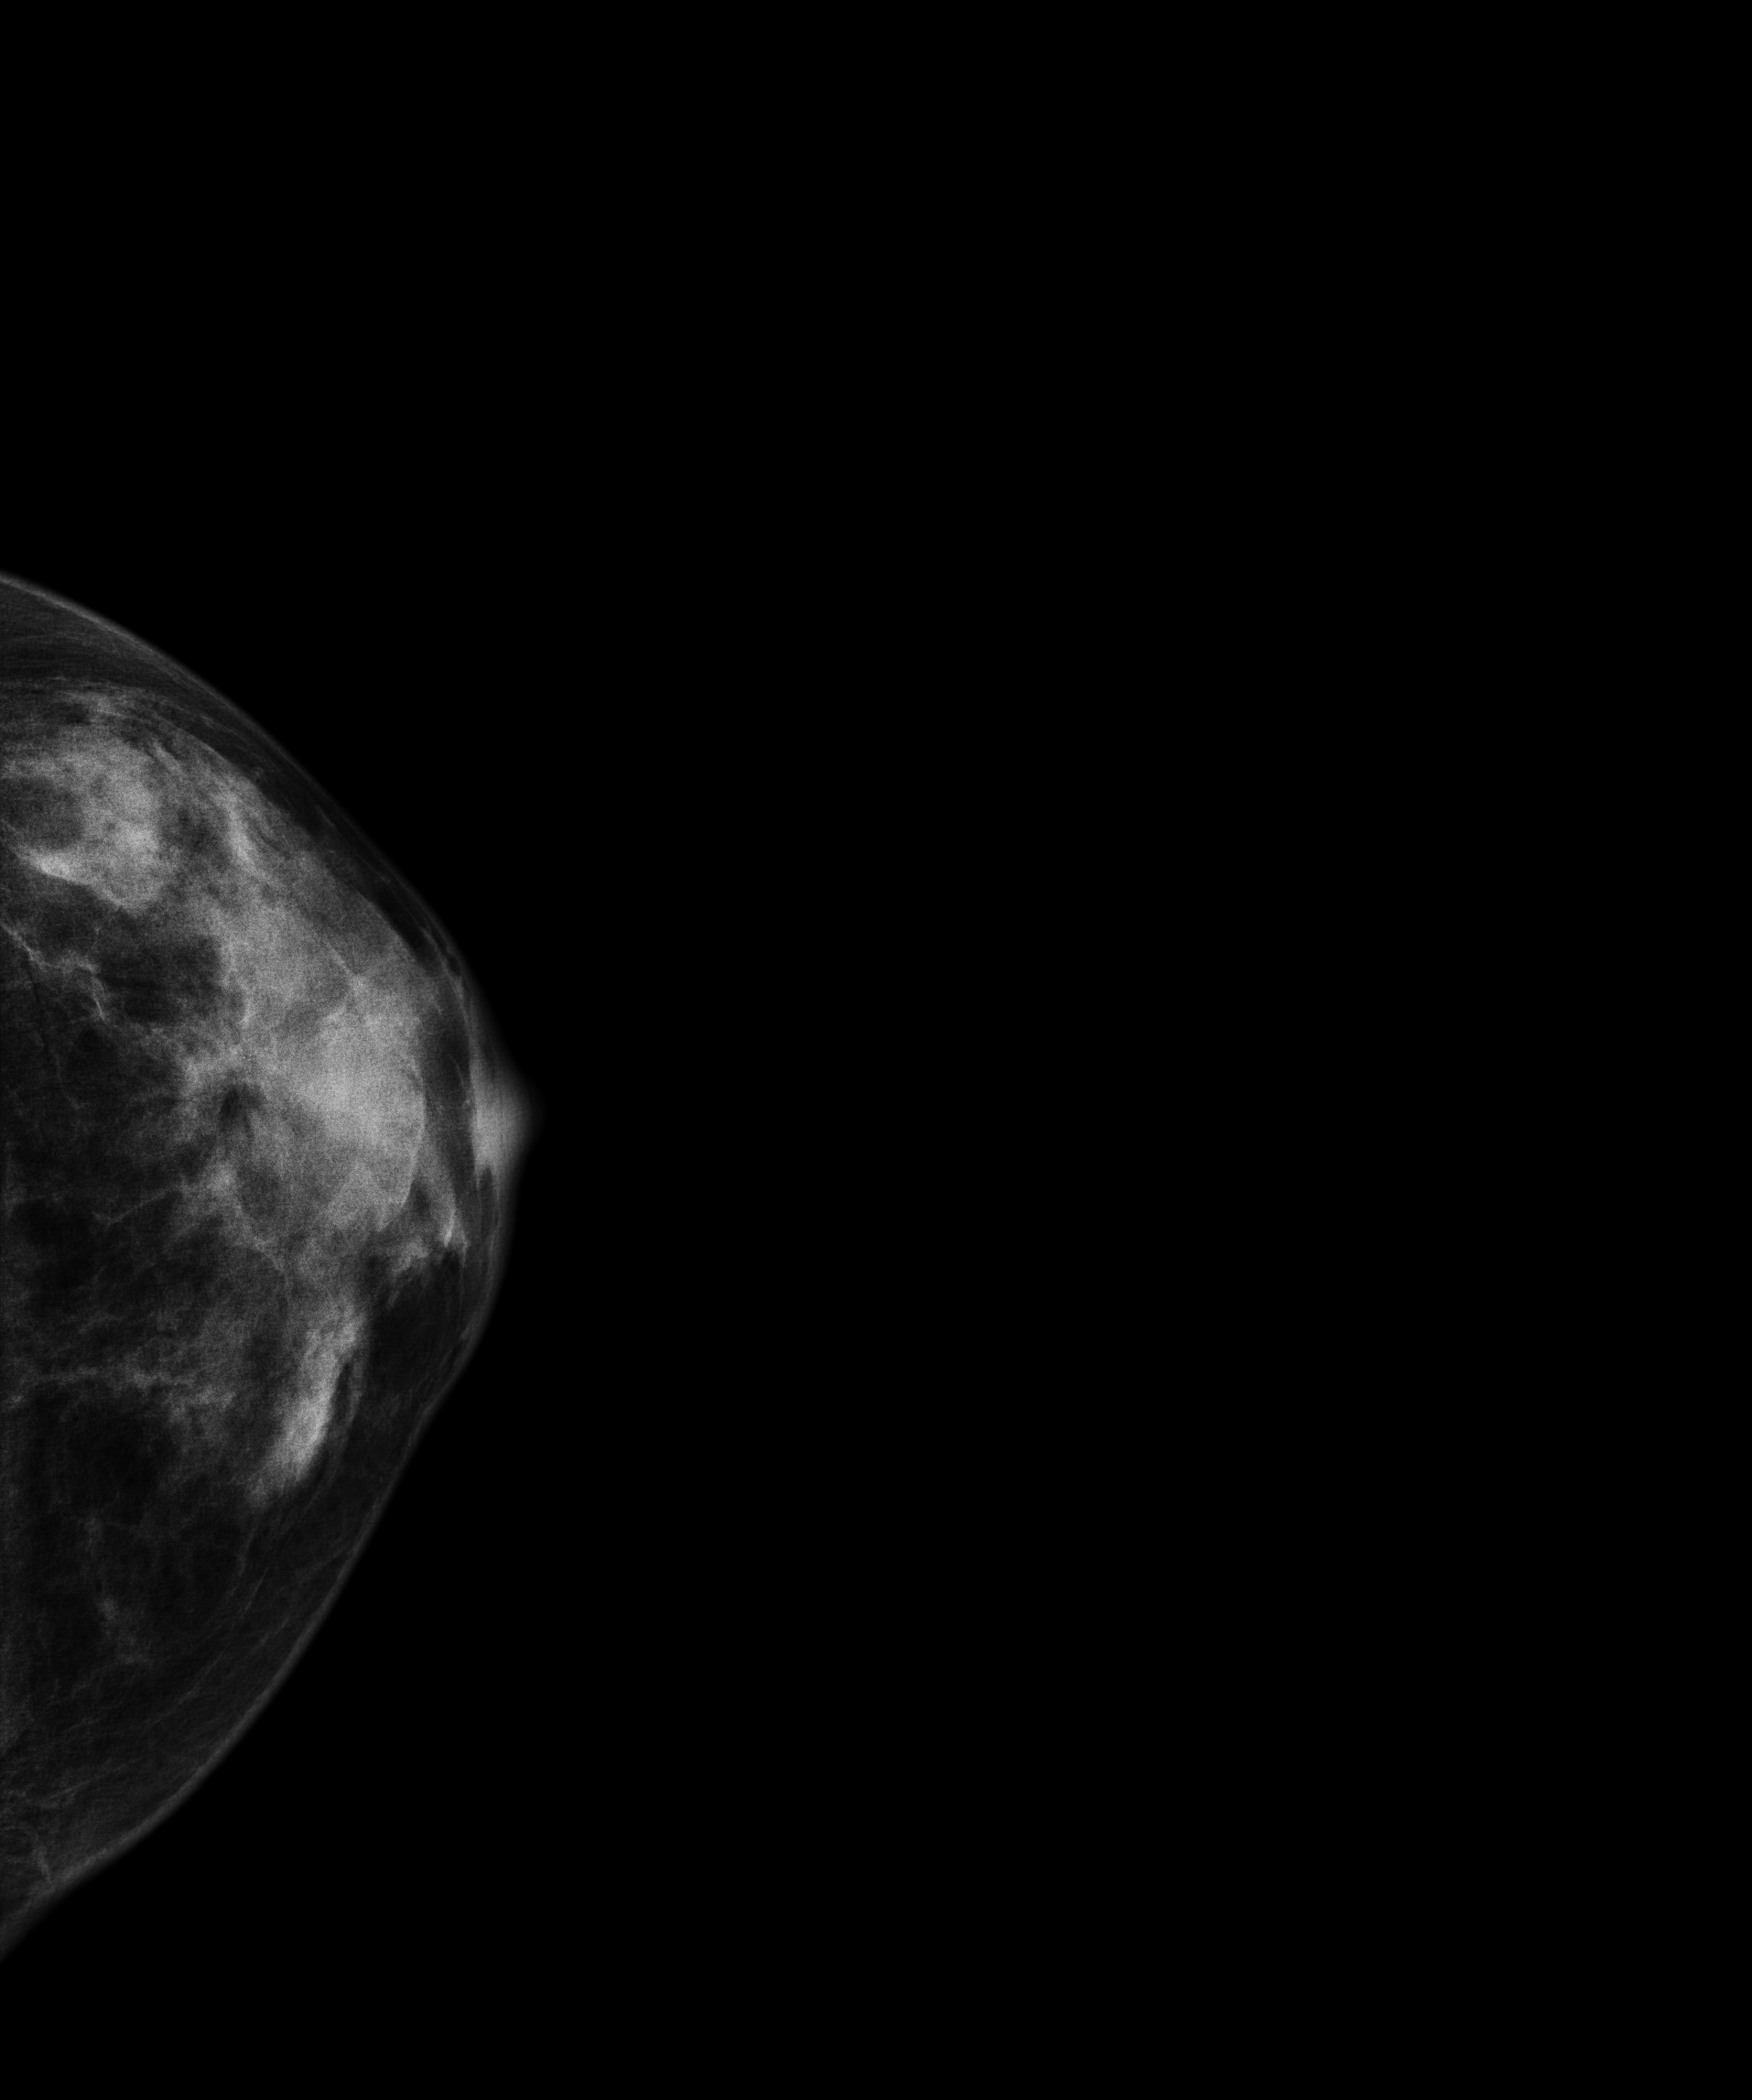
Digital mammography. Left breast, cranio-caudal projection. 43-year-old patient.
This breast has a mass, pathology-confirmed malignant. Molecular subtype: luminal B.